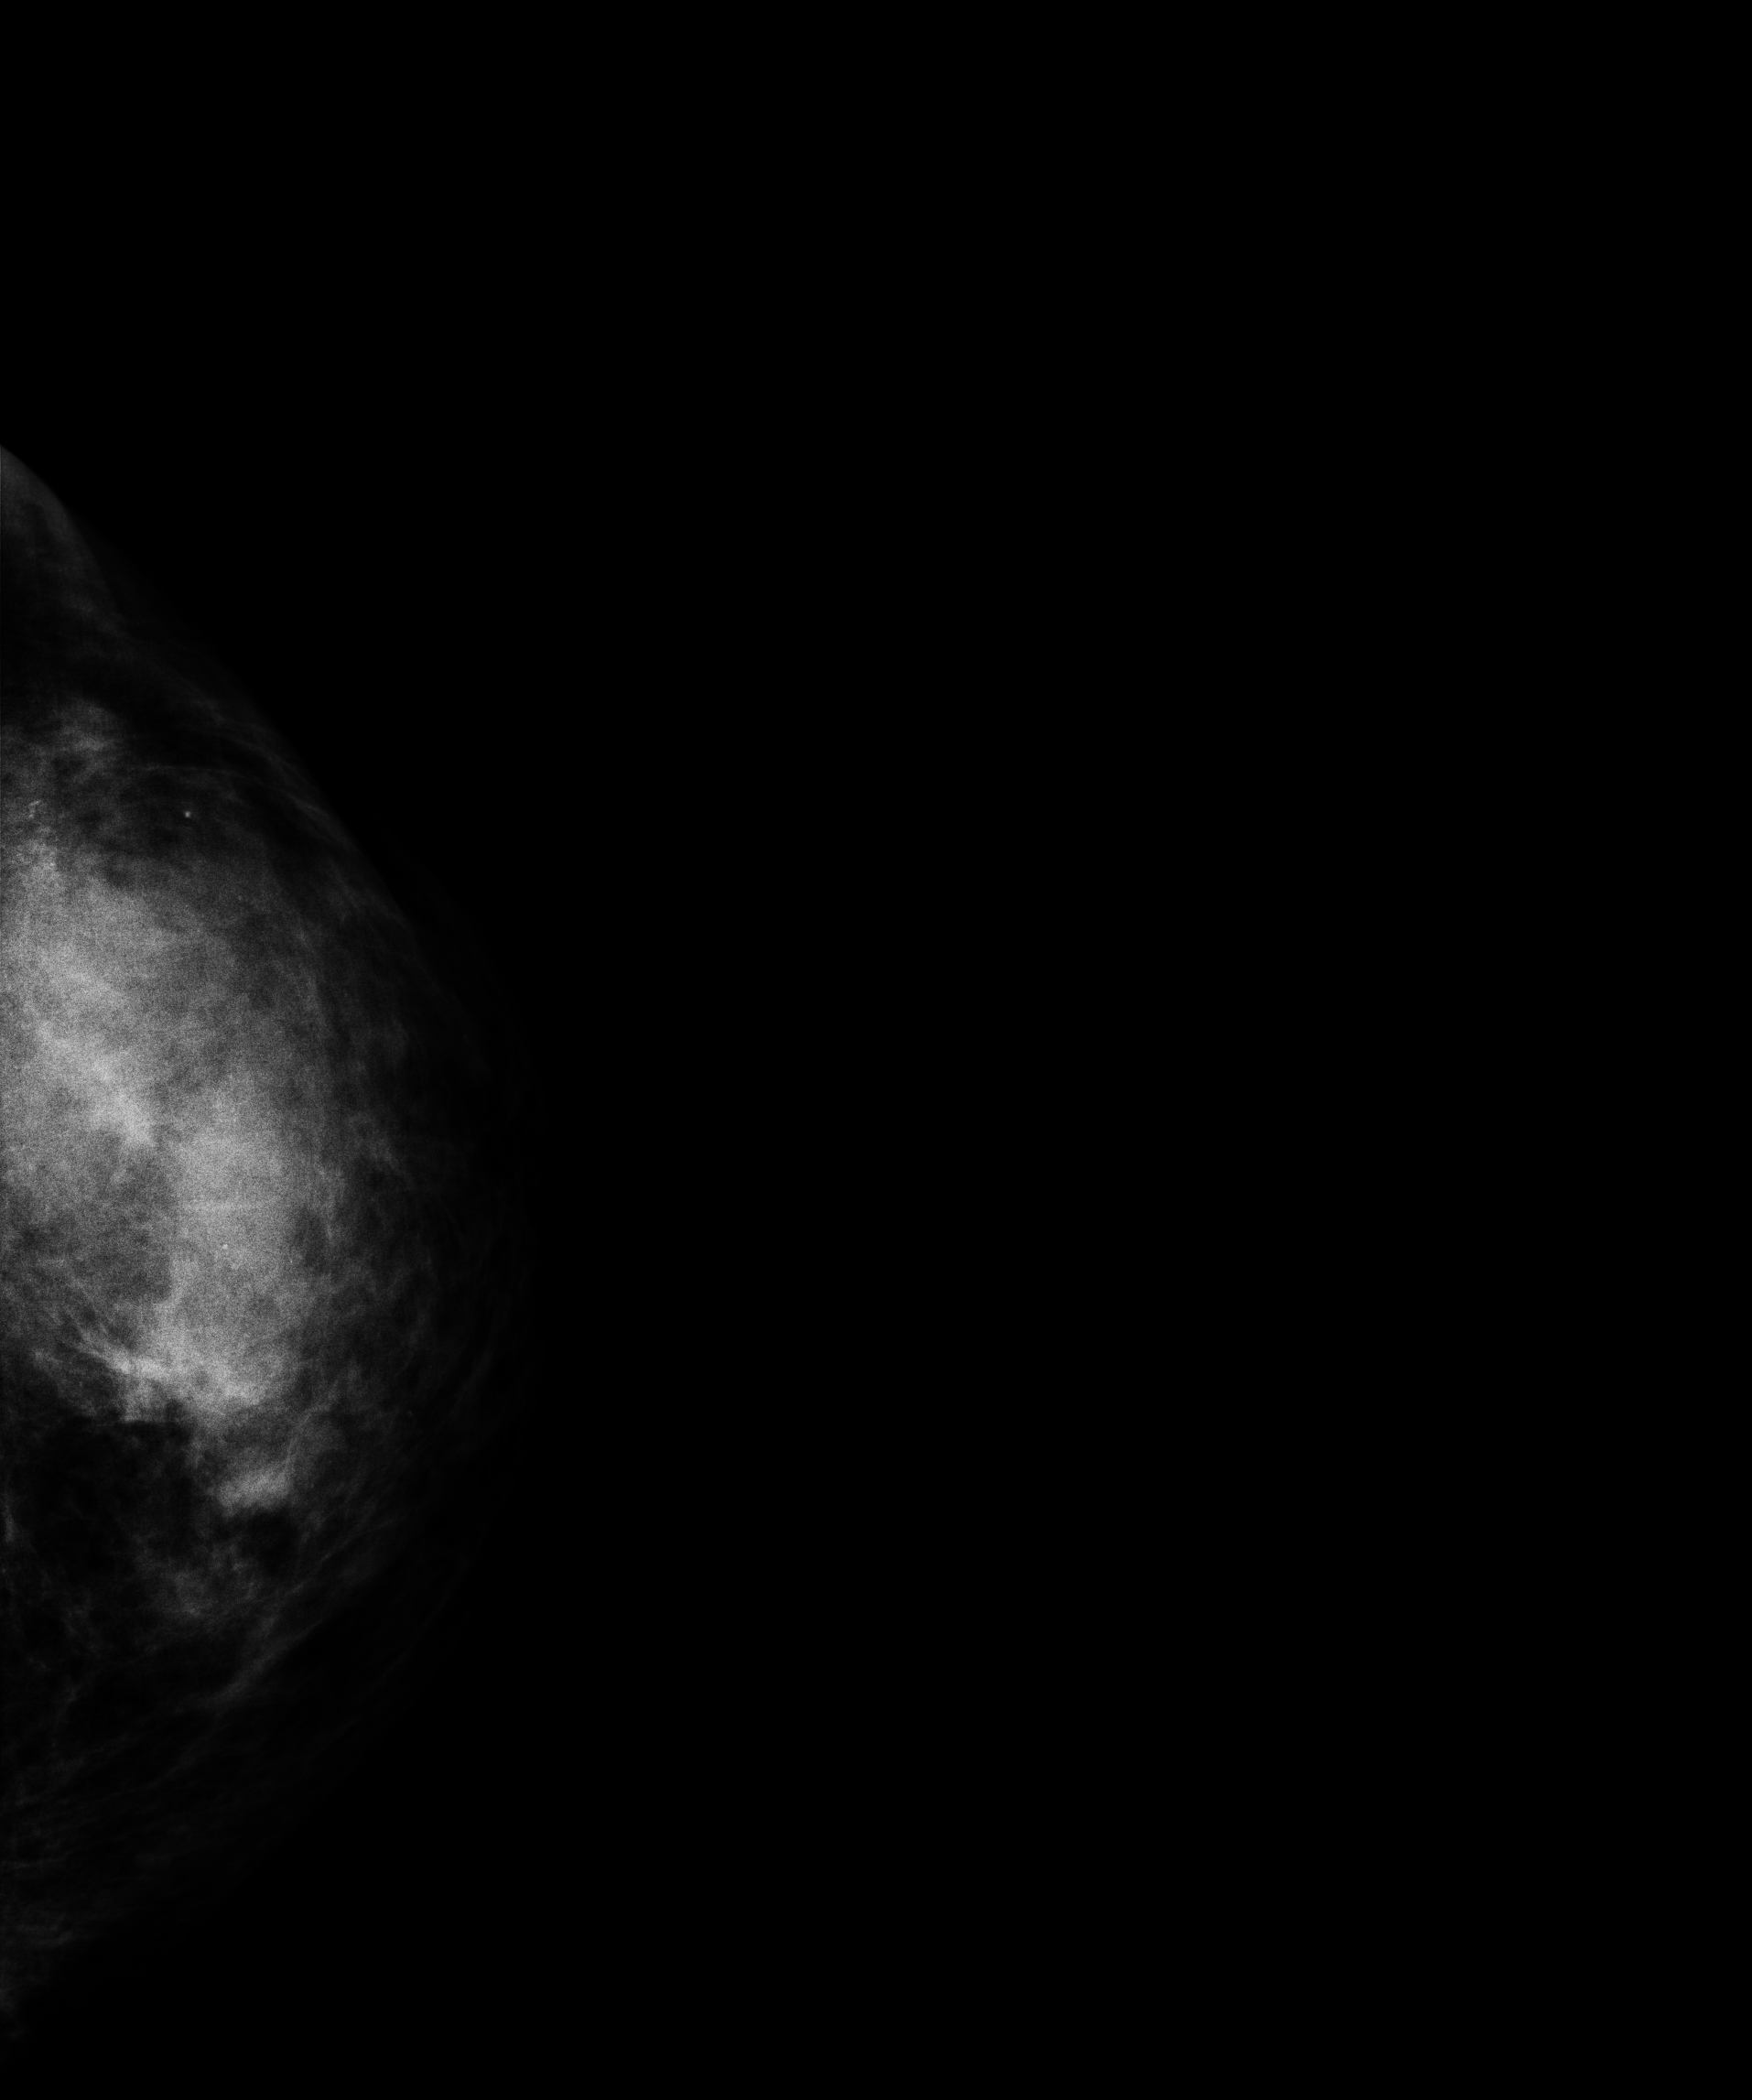
MLO mammogram of the left breast. 46 y/o patient.
This breast has a mass, biopsy-confirmed malignant.